Mammogram — left CC. 37-year-old patient.
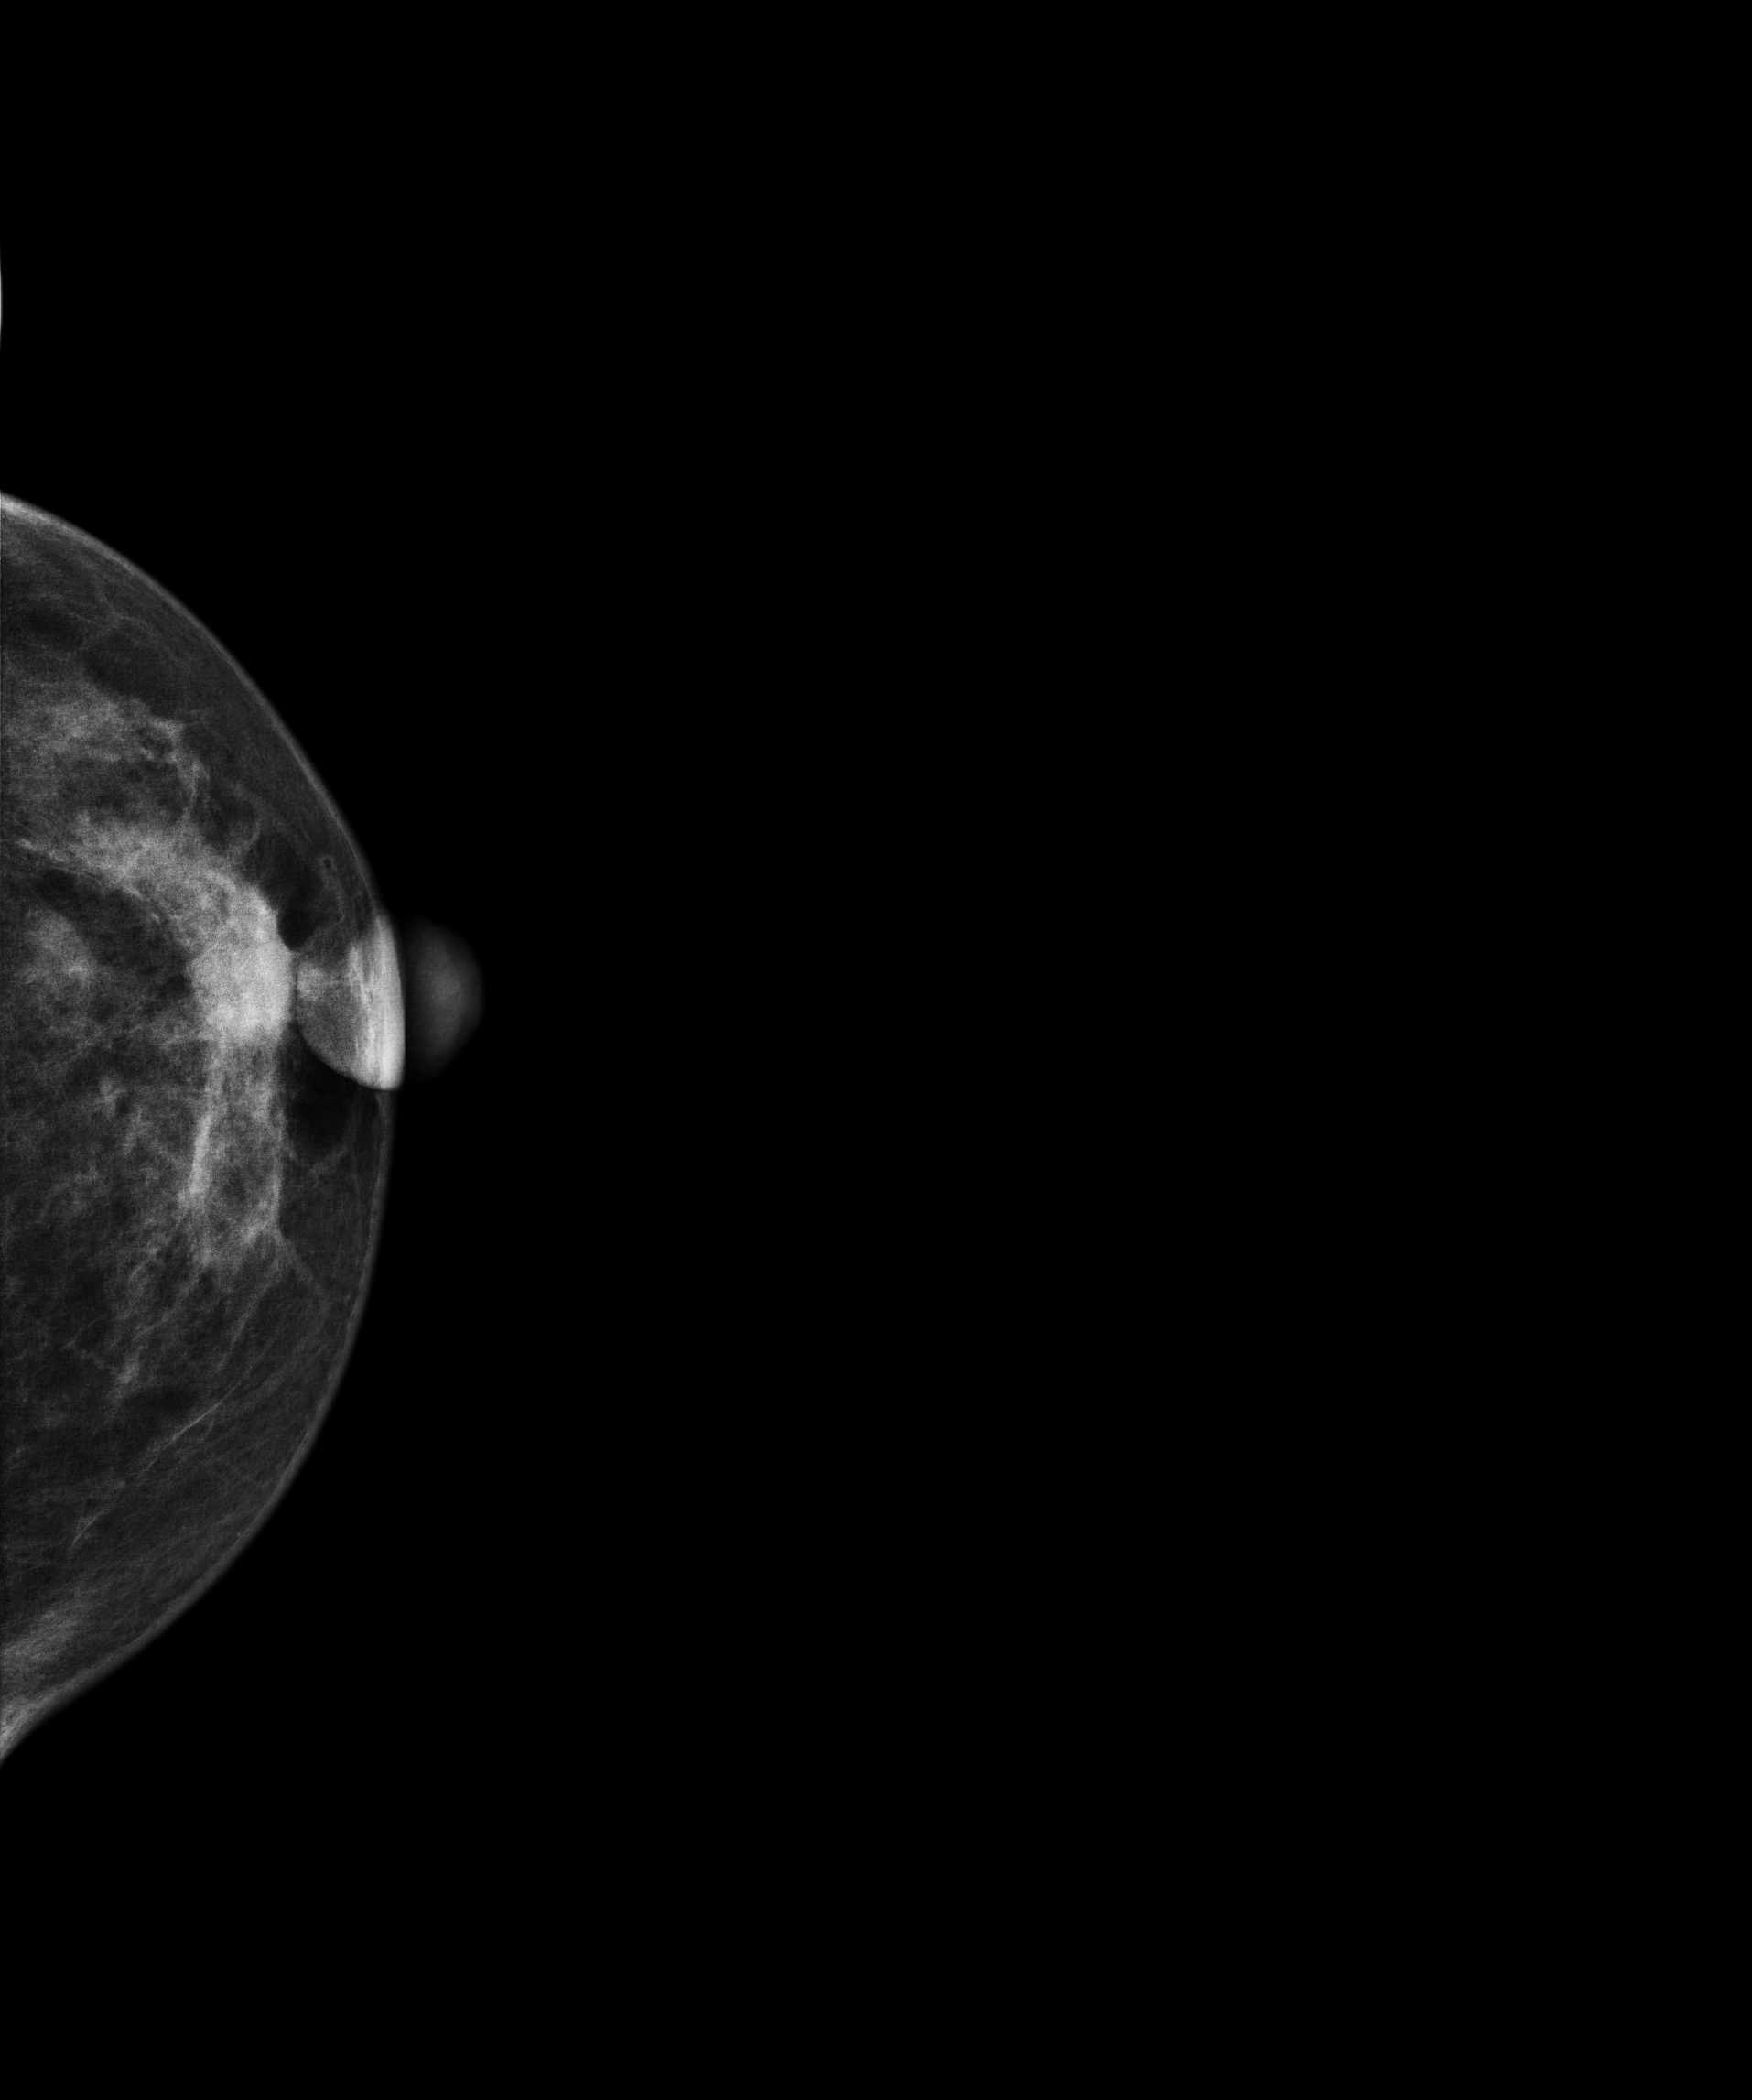
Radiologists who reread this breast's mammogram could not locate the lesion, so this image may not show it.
This breast has a mass, biopsy-proven benign.